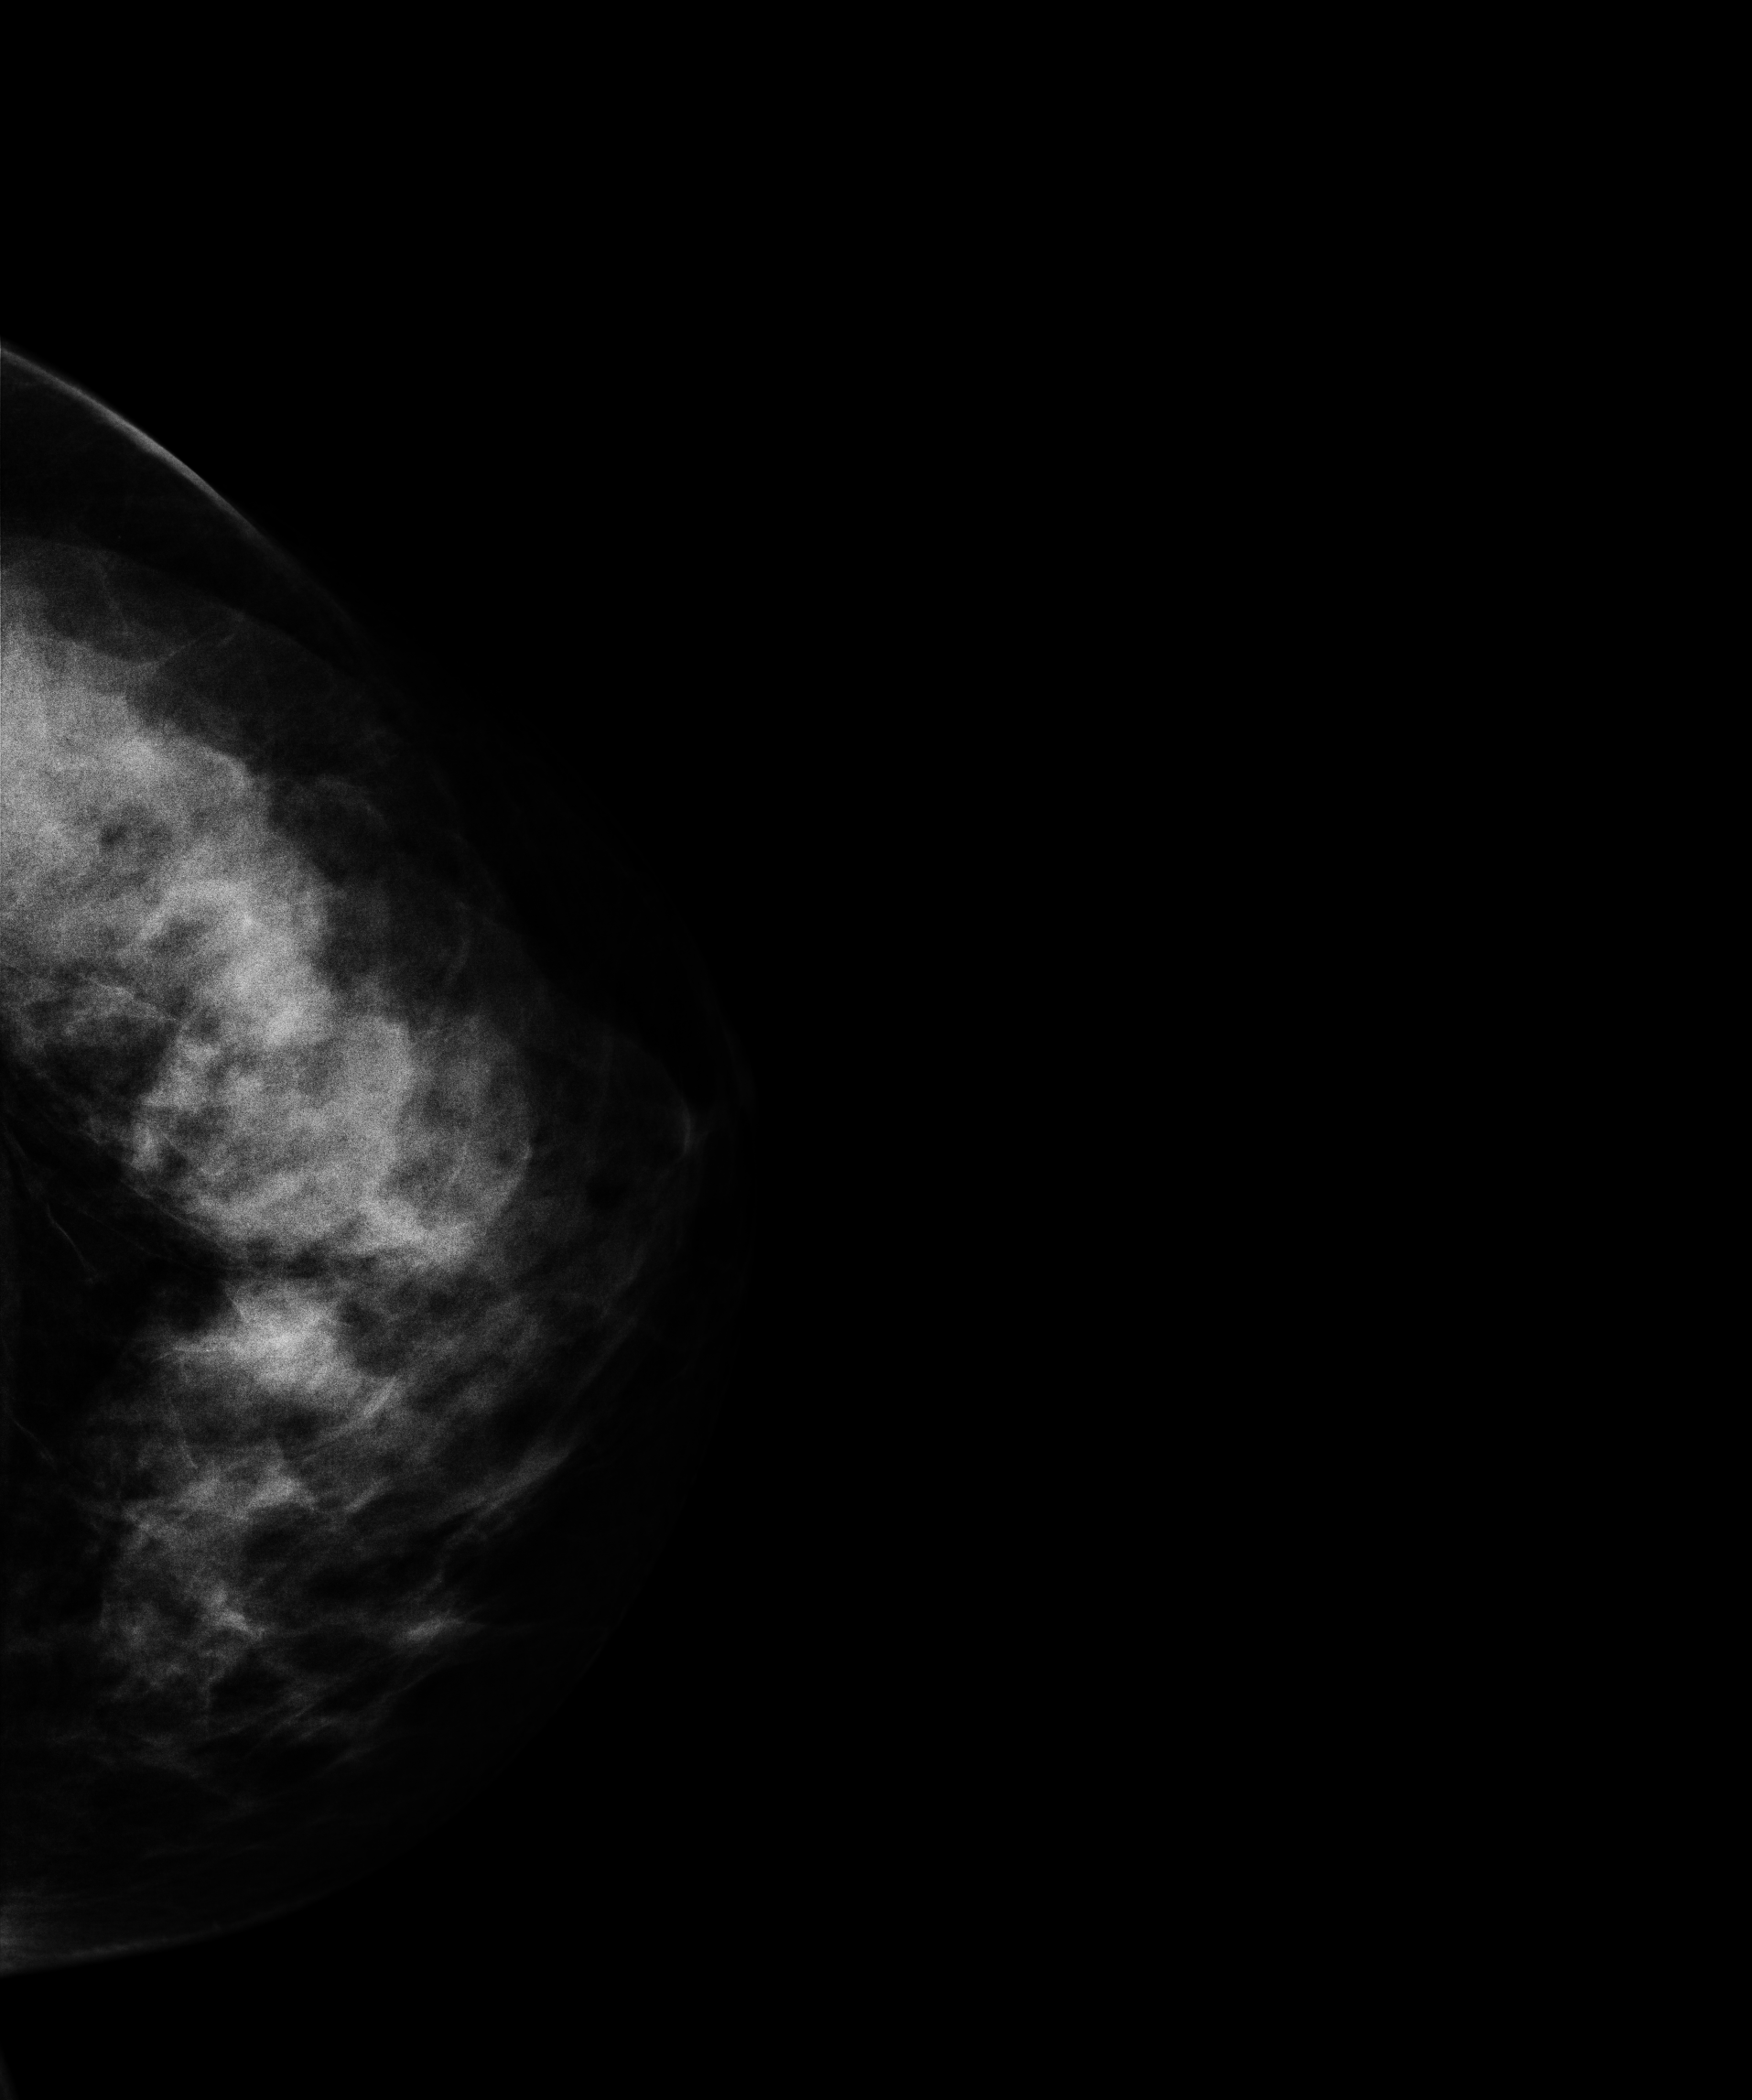
Digital mammography. Left breast, CC projection. 45 y/o patient.
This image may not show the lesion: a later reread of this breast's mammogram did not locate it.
This breast has a mass, biopsy-confirmed benign.